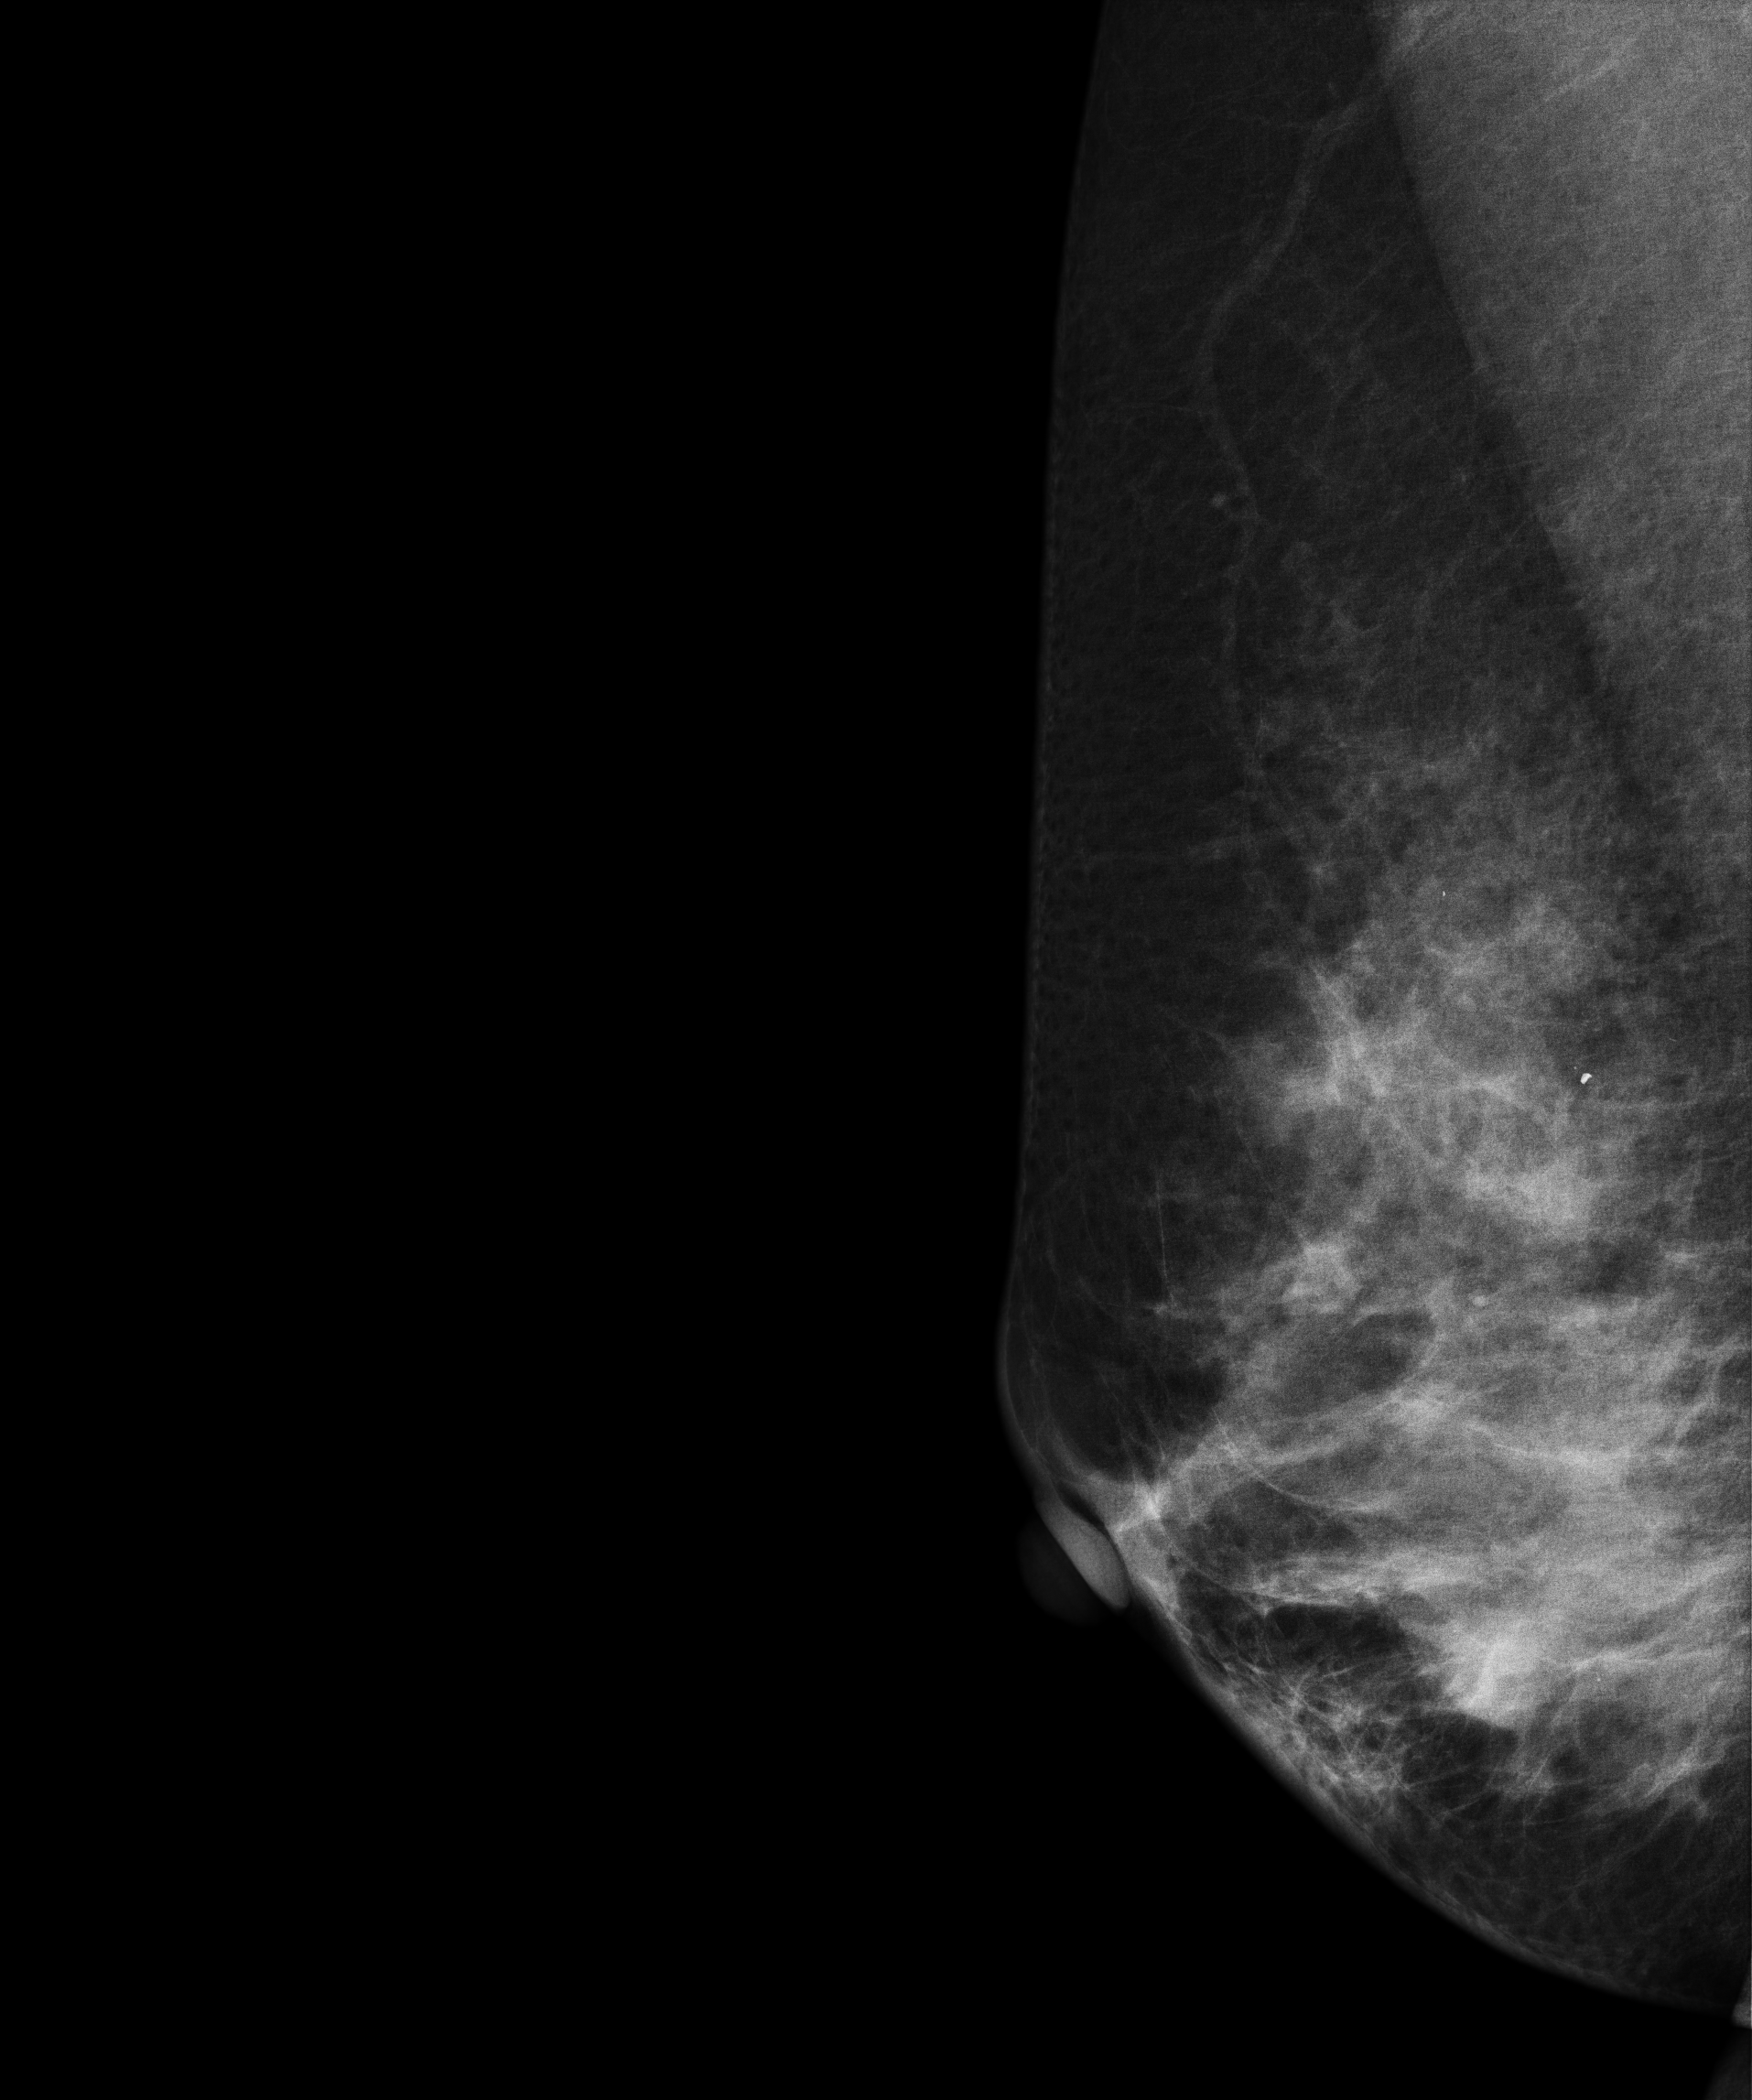
Mammogram — right MLO. 48-year-old patient.
This breast has a mass, biopsy-confirmed malignant.